Left-breast mammogram, CC. 49-year-old patient.
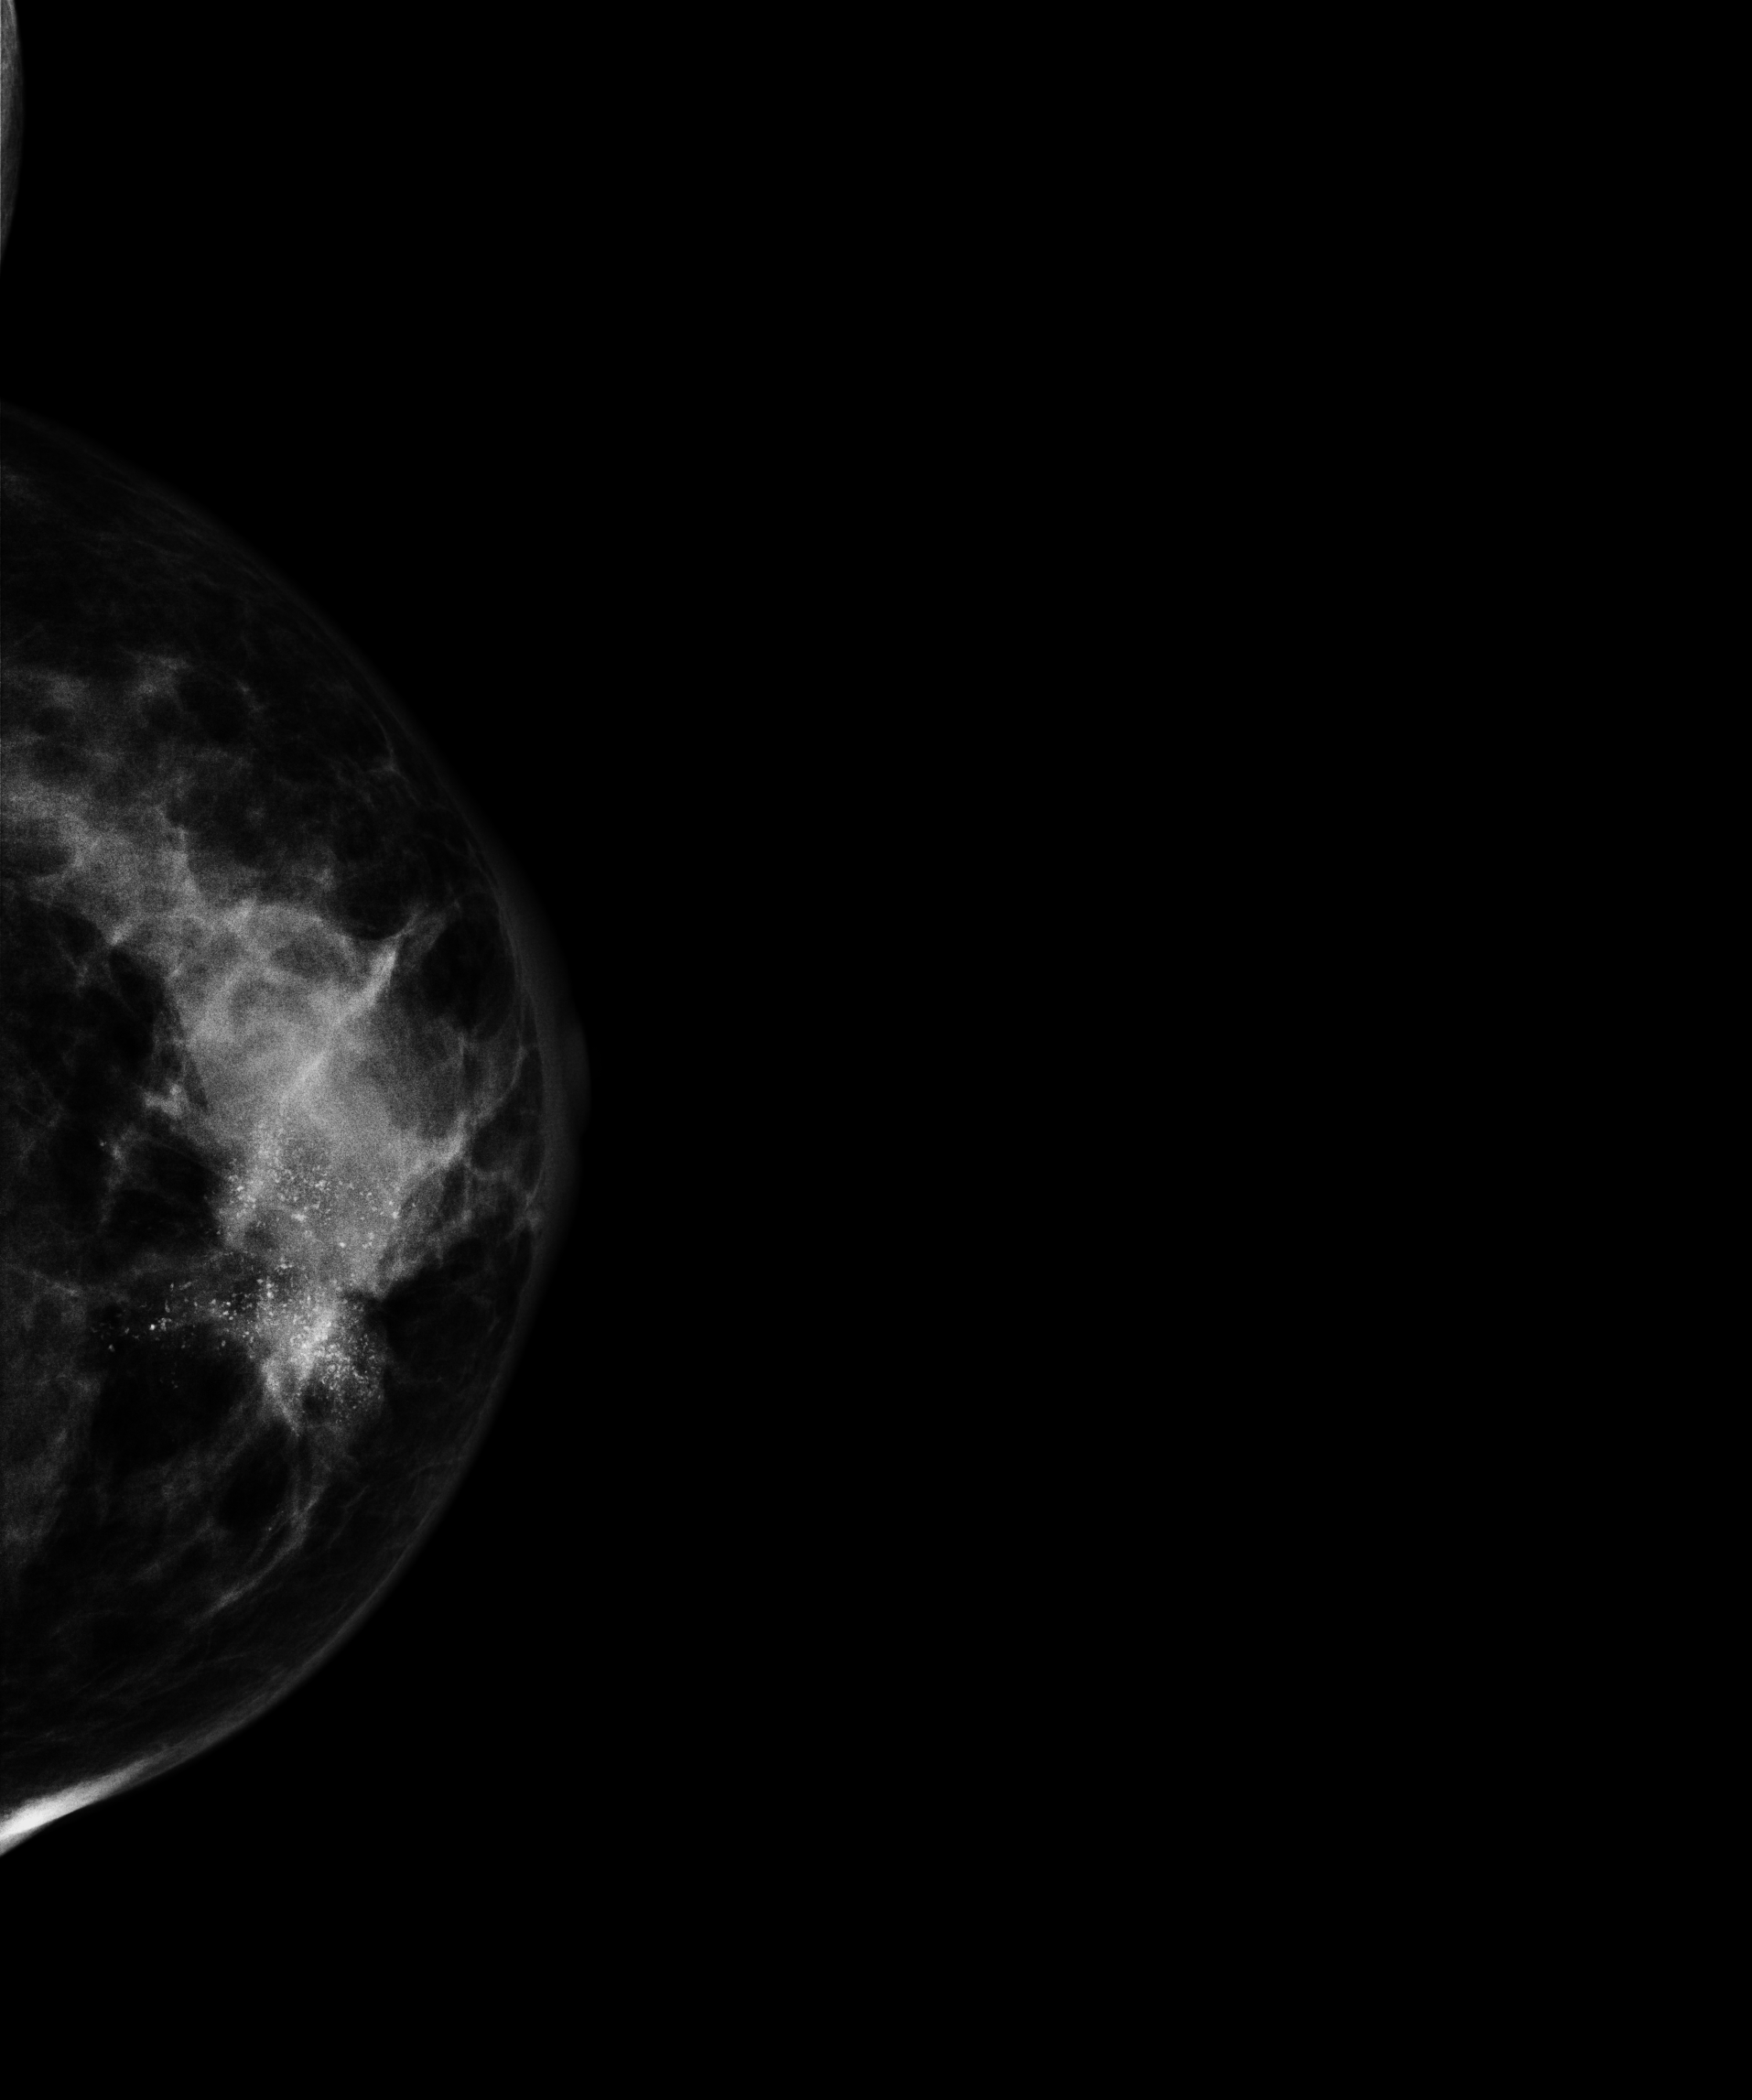
This breast has a mass and calcifications, histologically confirmed malignant. Molecular subtype: HER2-enriched.